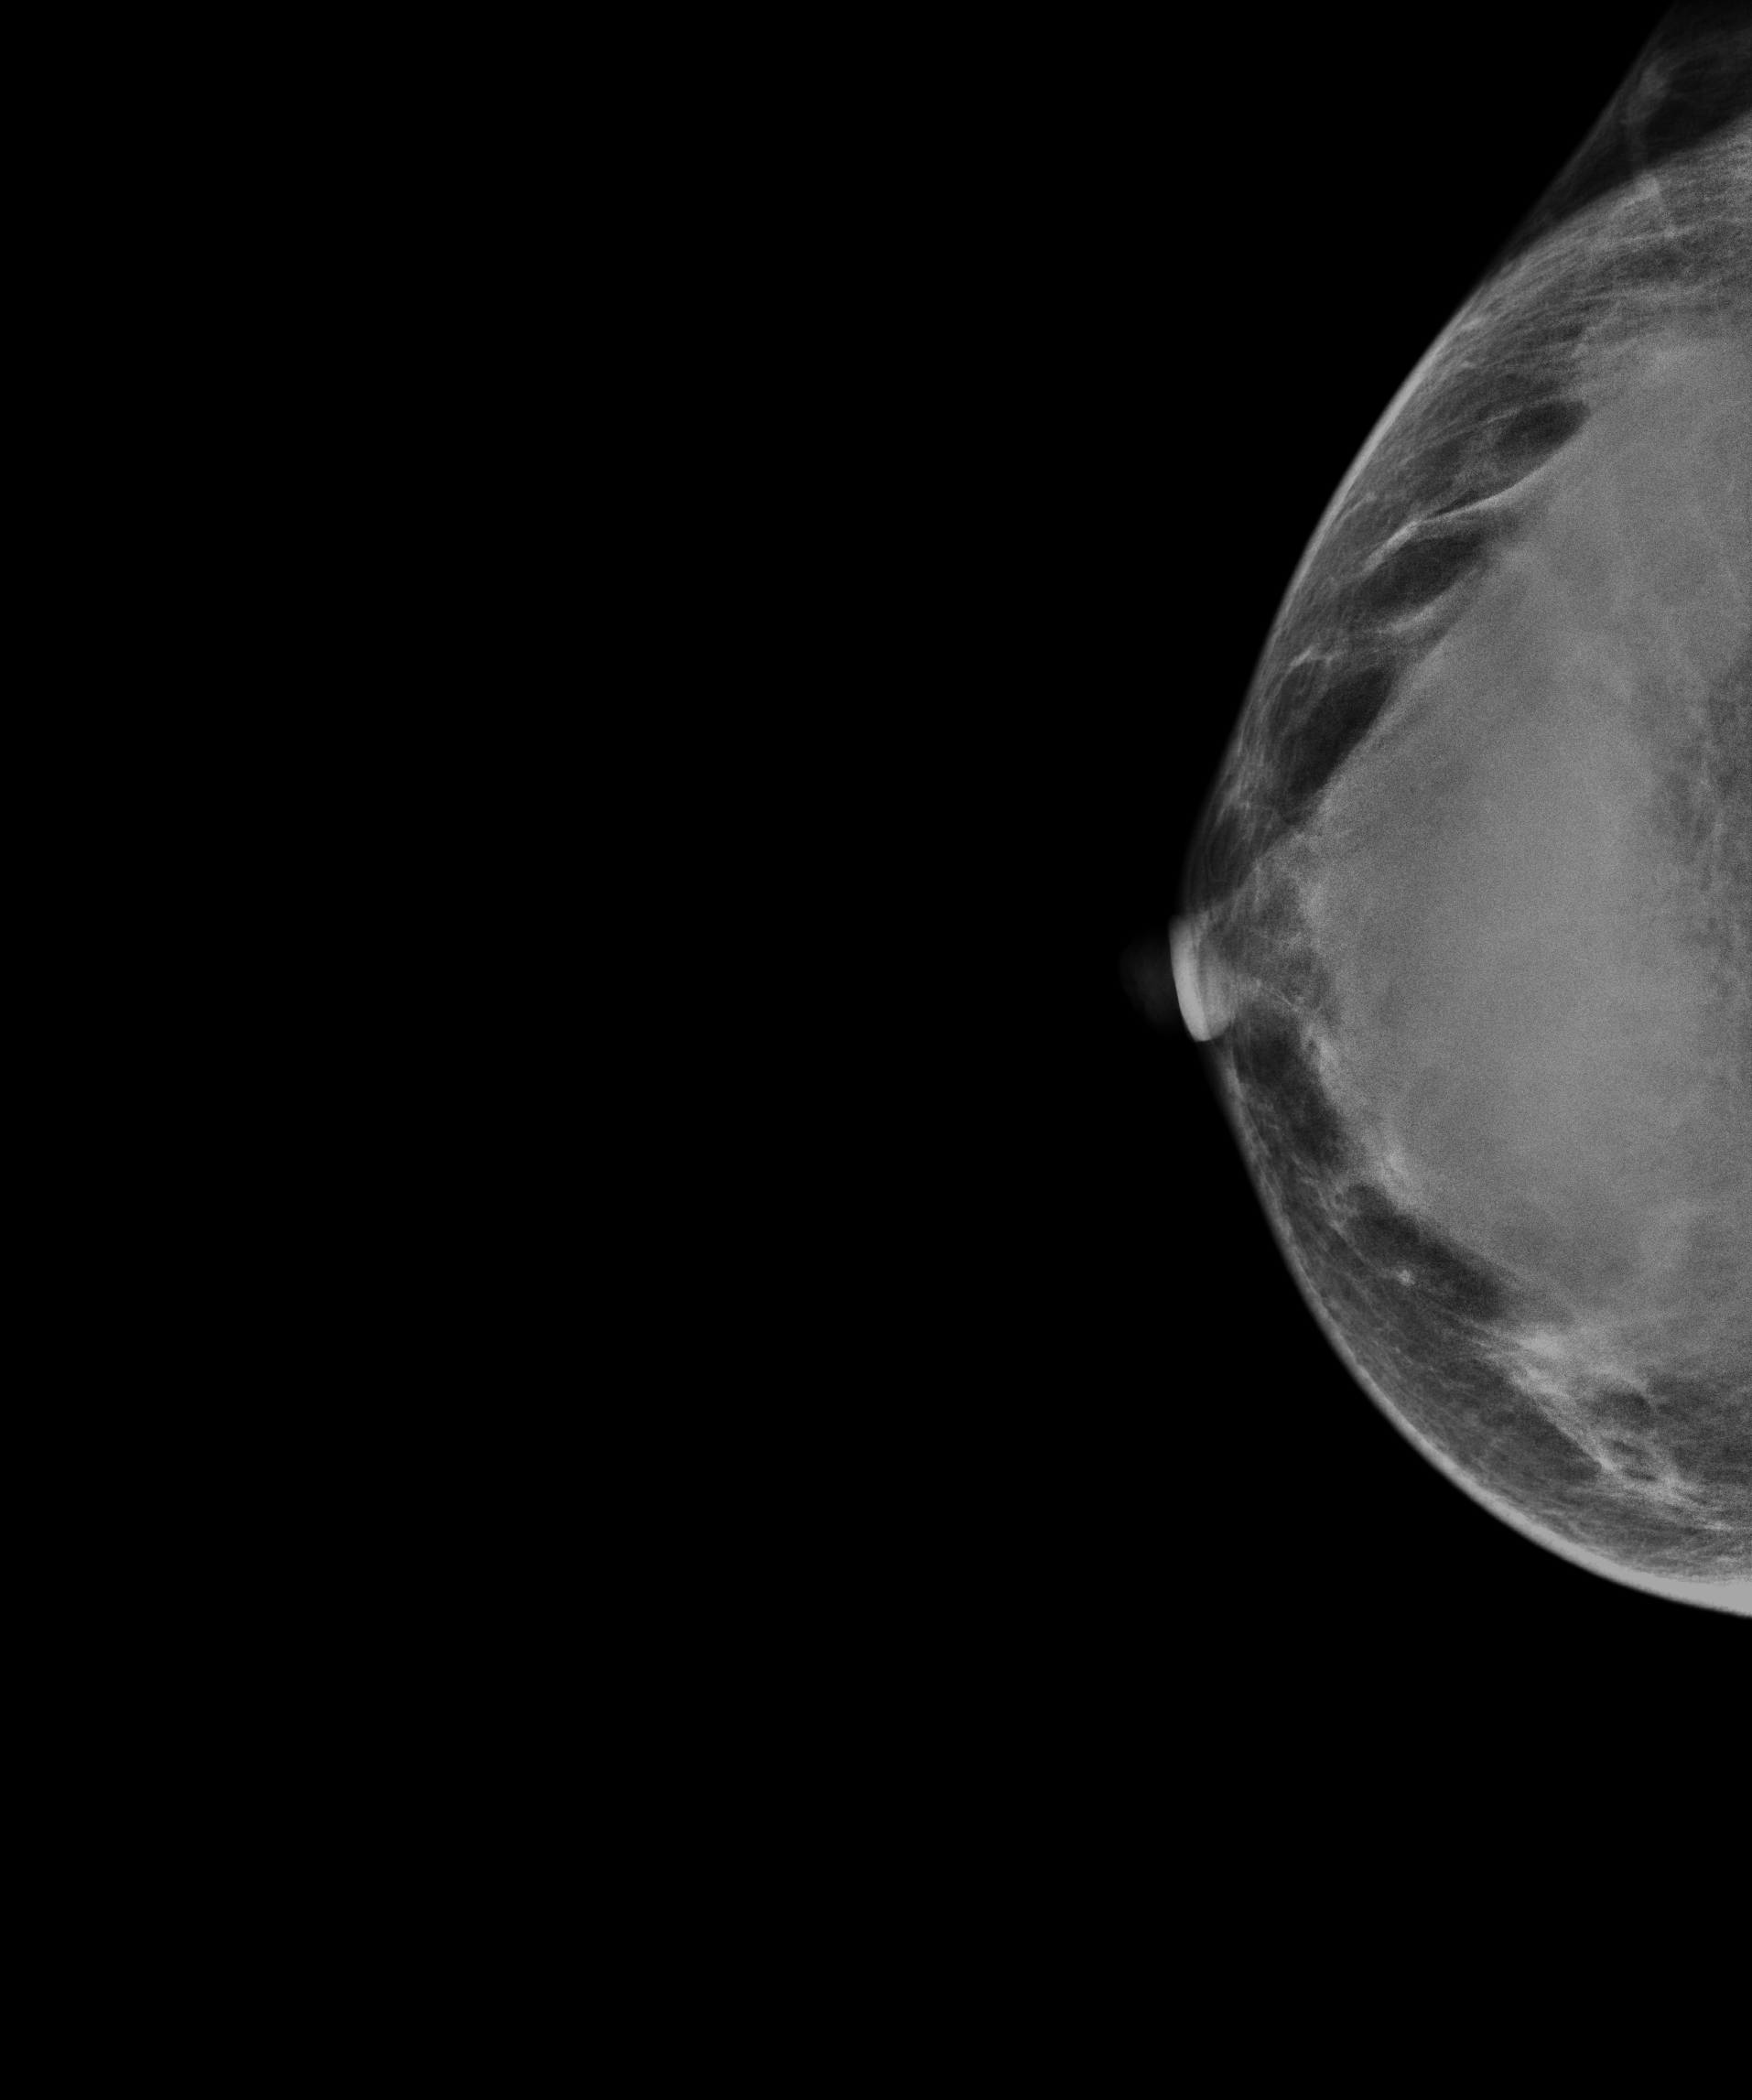
Mammogram — right cranio-caudal. Patient age 30.
This breast has a mass, pathology-confirmed malignant. Molecular subtype: triple-negative.